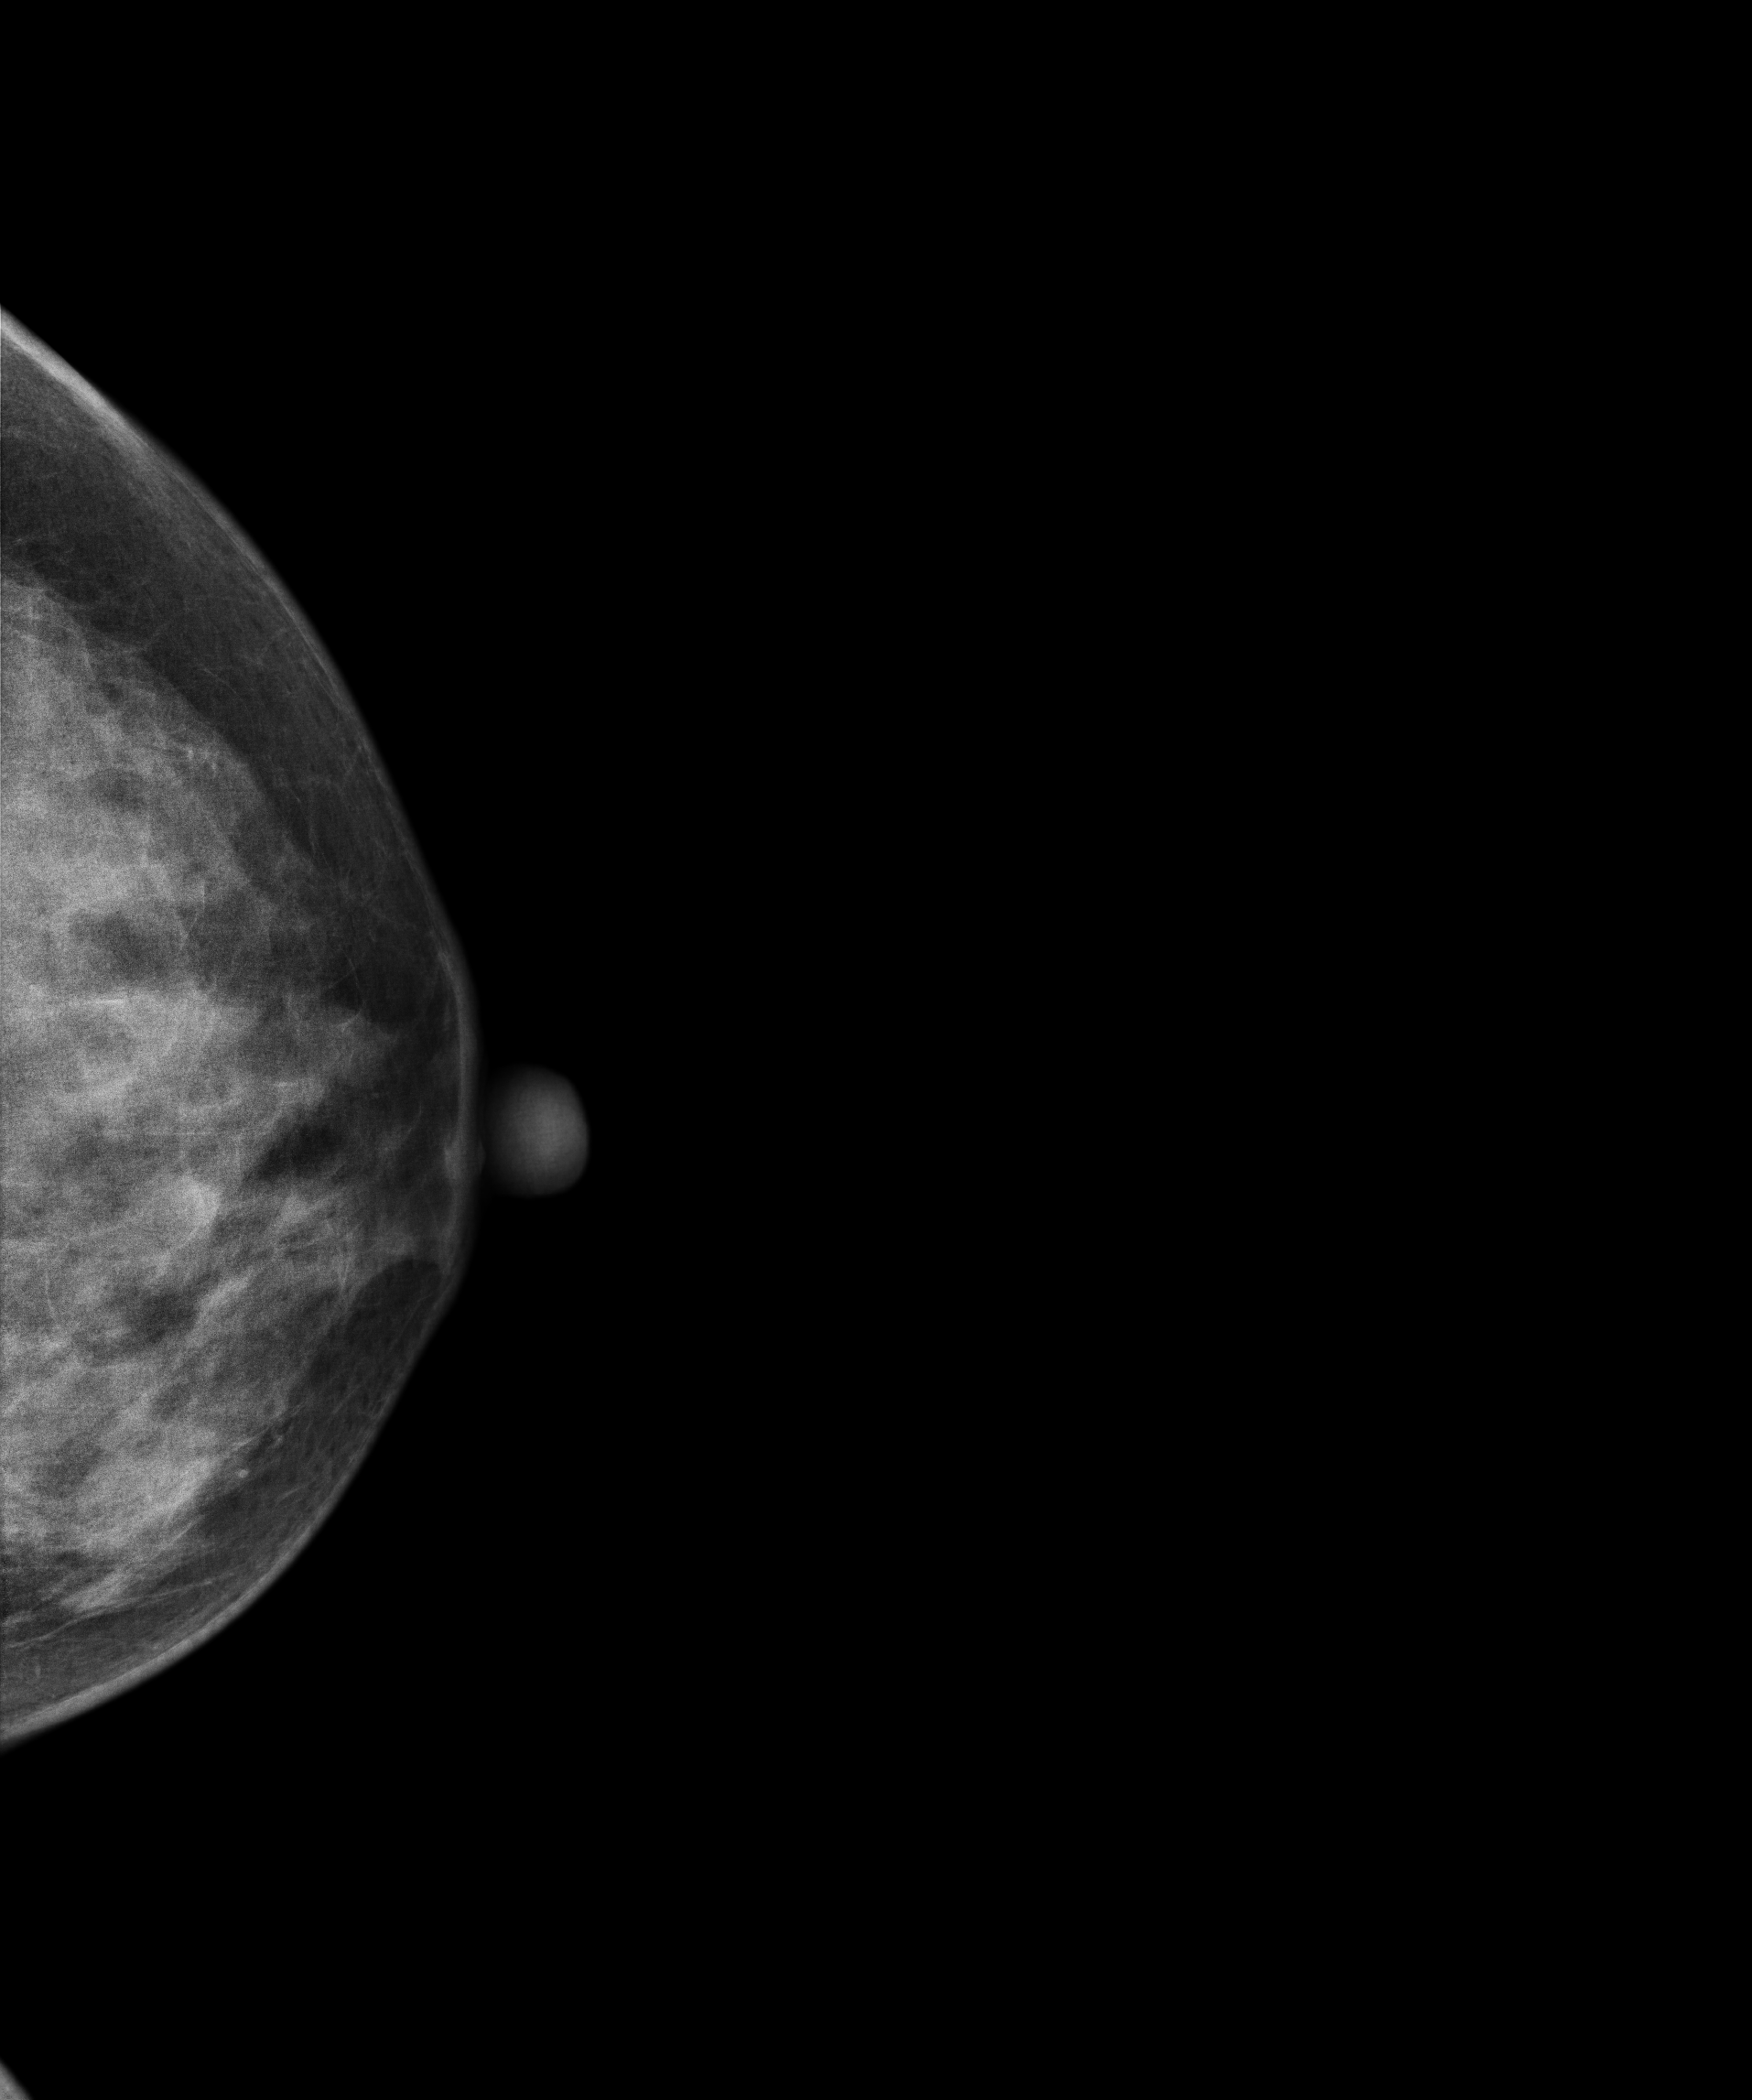
Left-breast mammogram, CC. 46 y/o patient.
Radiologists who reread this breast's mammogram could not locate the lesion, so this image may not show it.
This breast has a mass, biopsy-confirmed malignant.